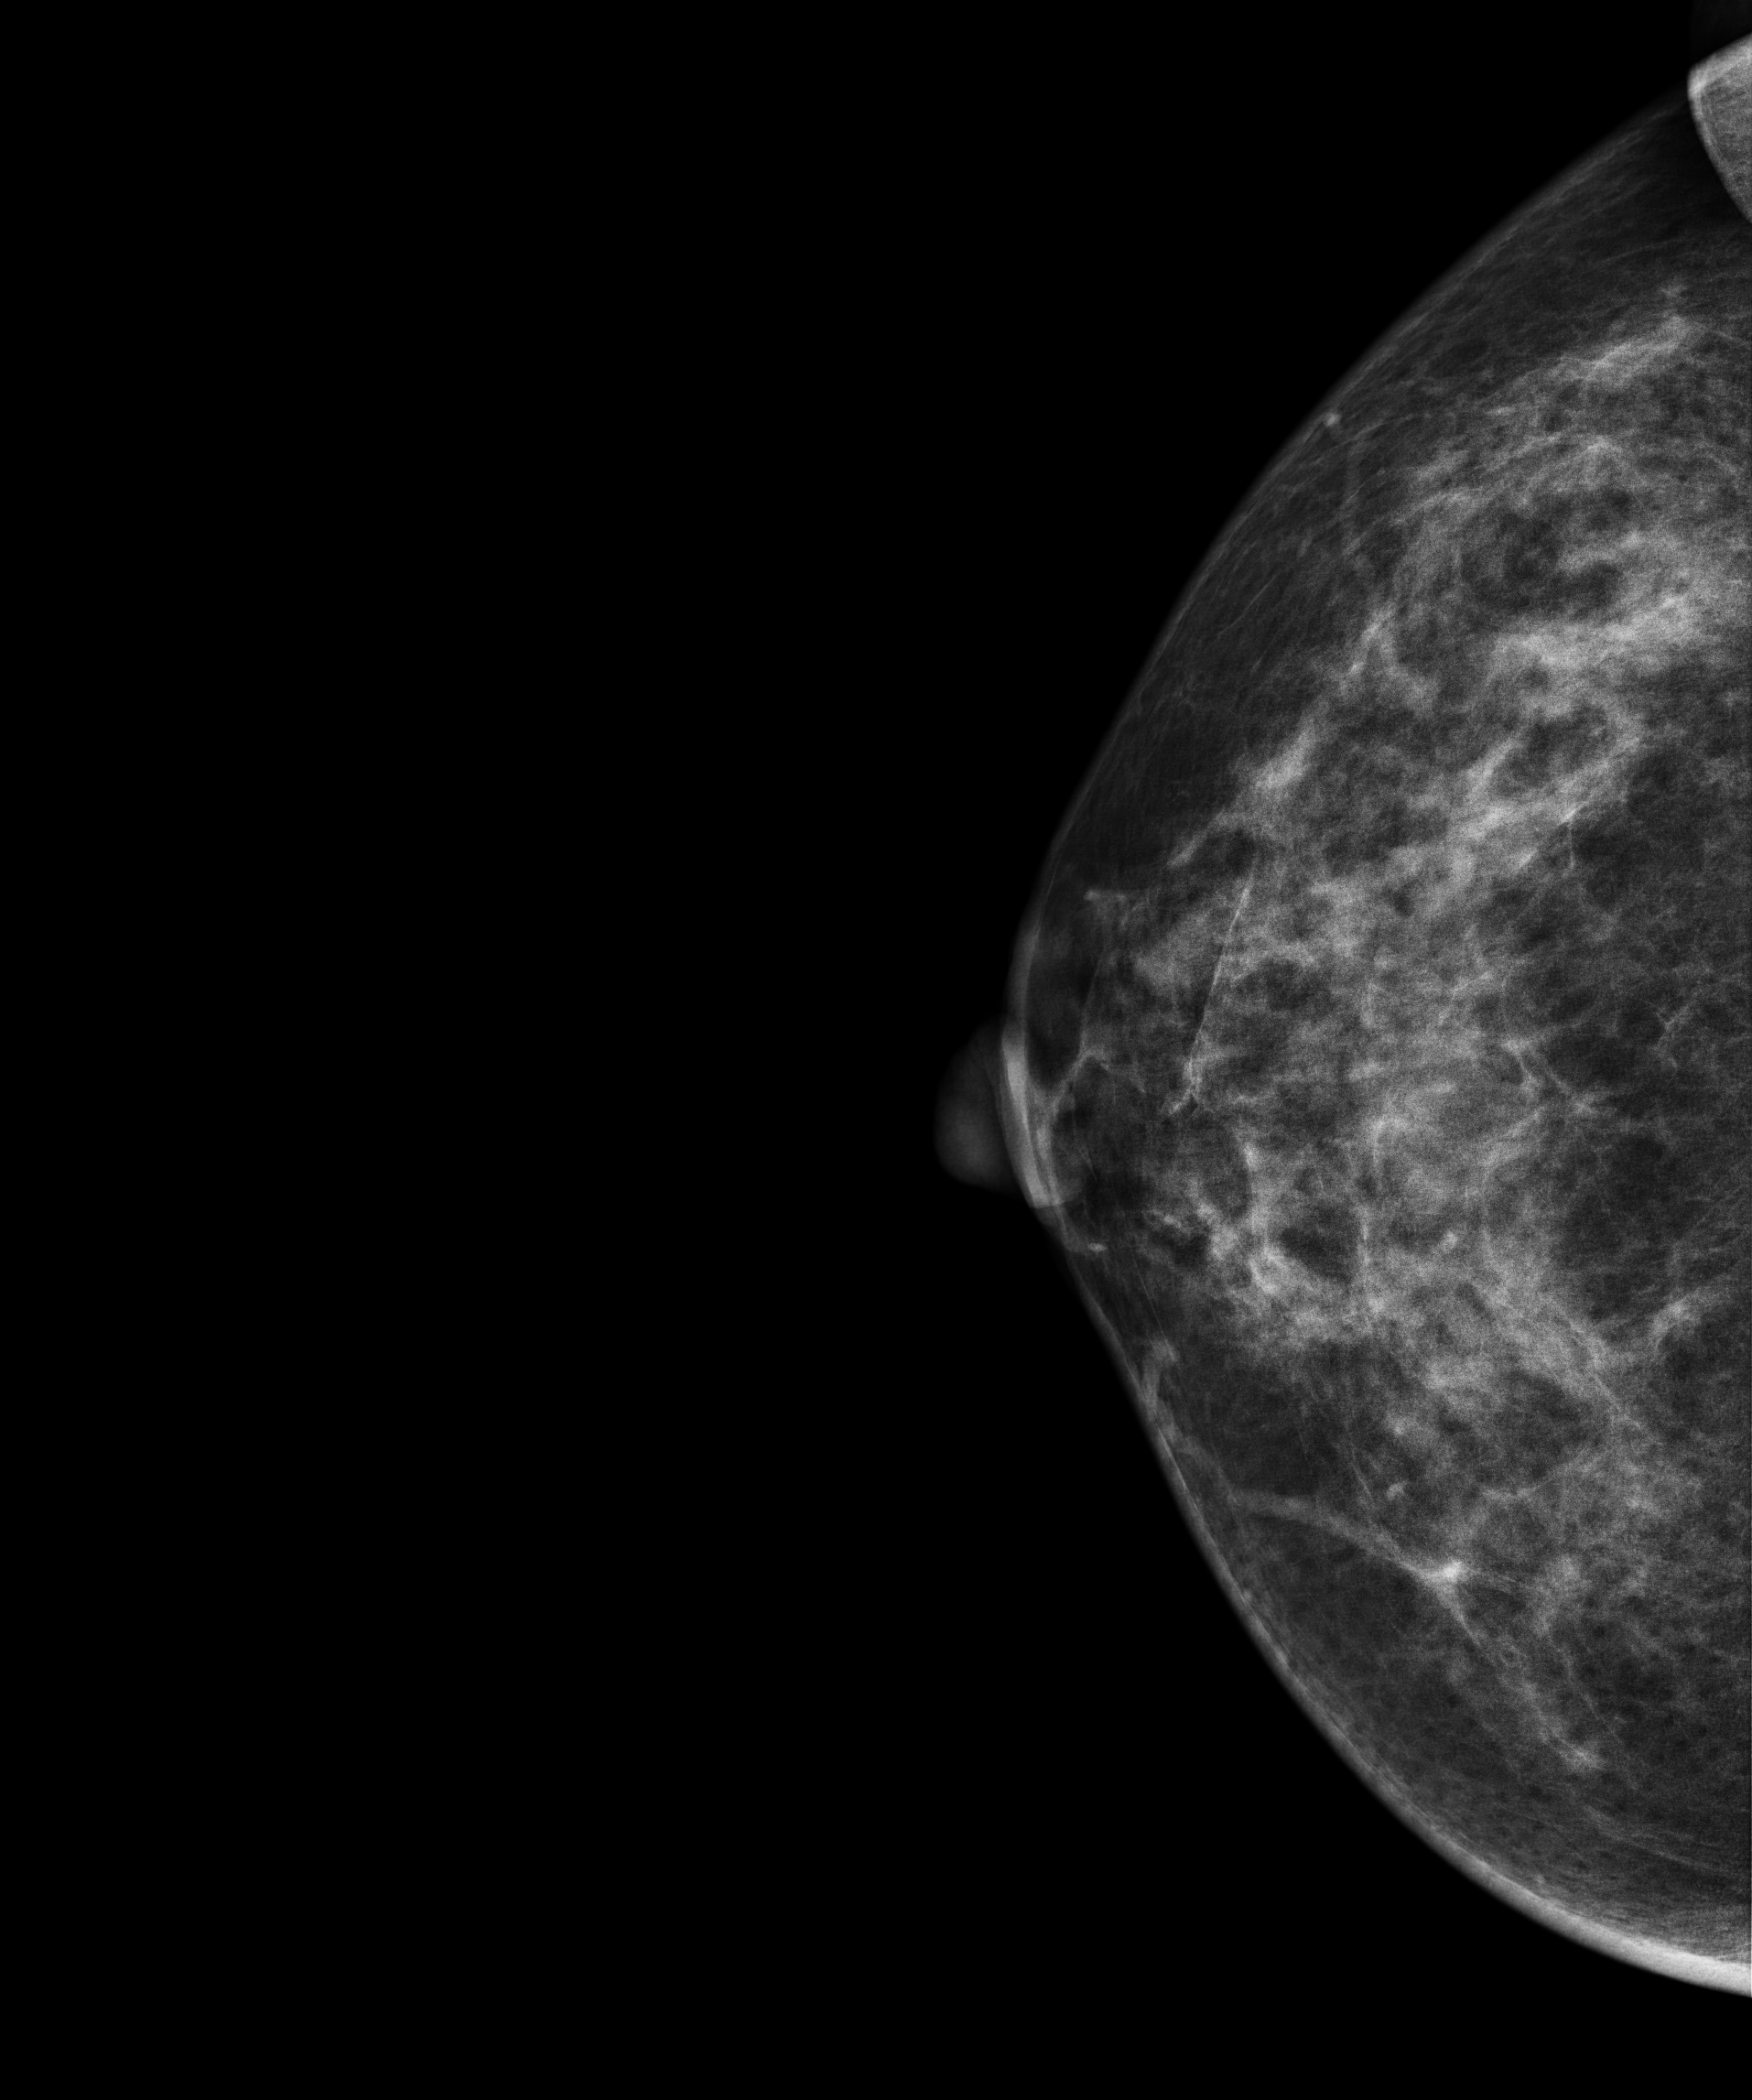
Mammogram, right breast, CC view. Patient age 49.
Contralateral breast — no documented abnormality on this side.